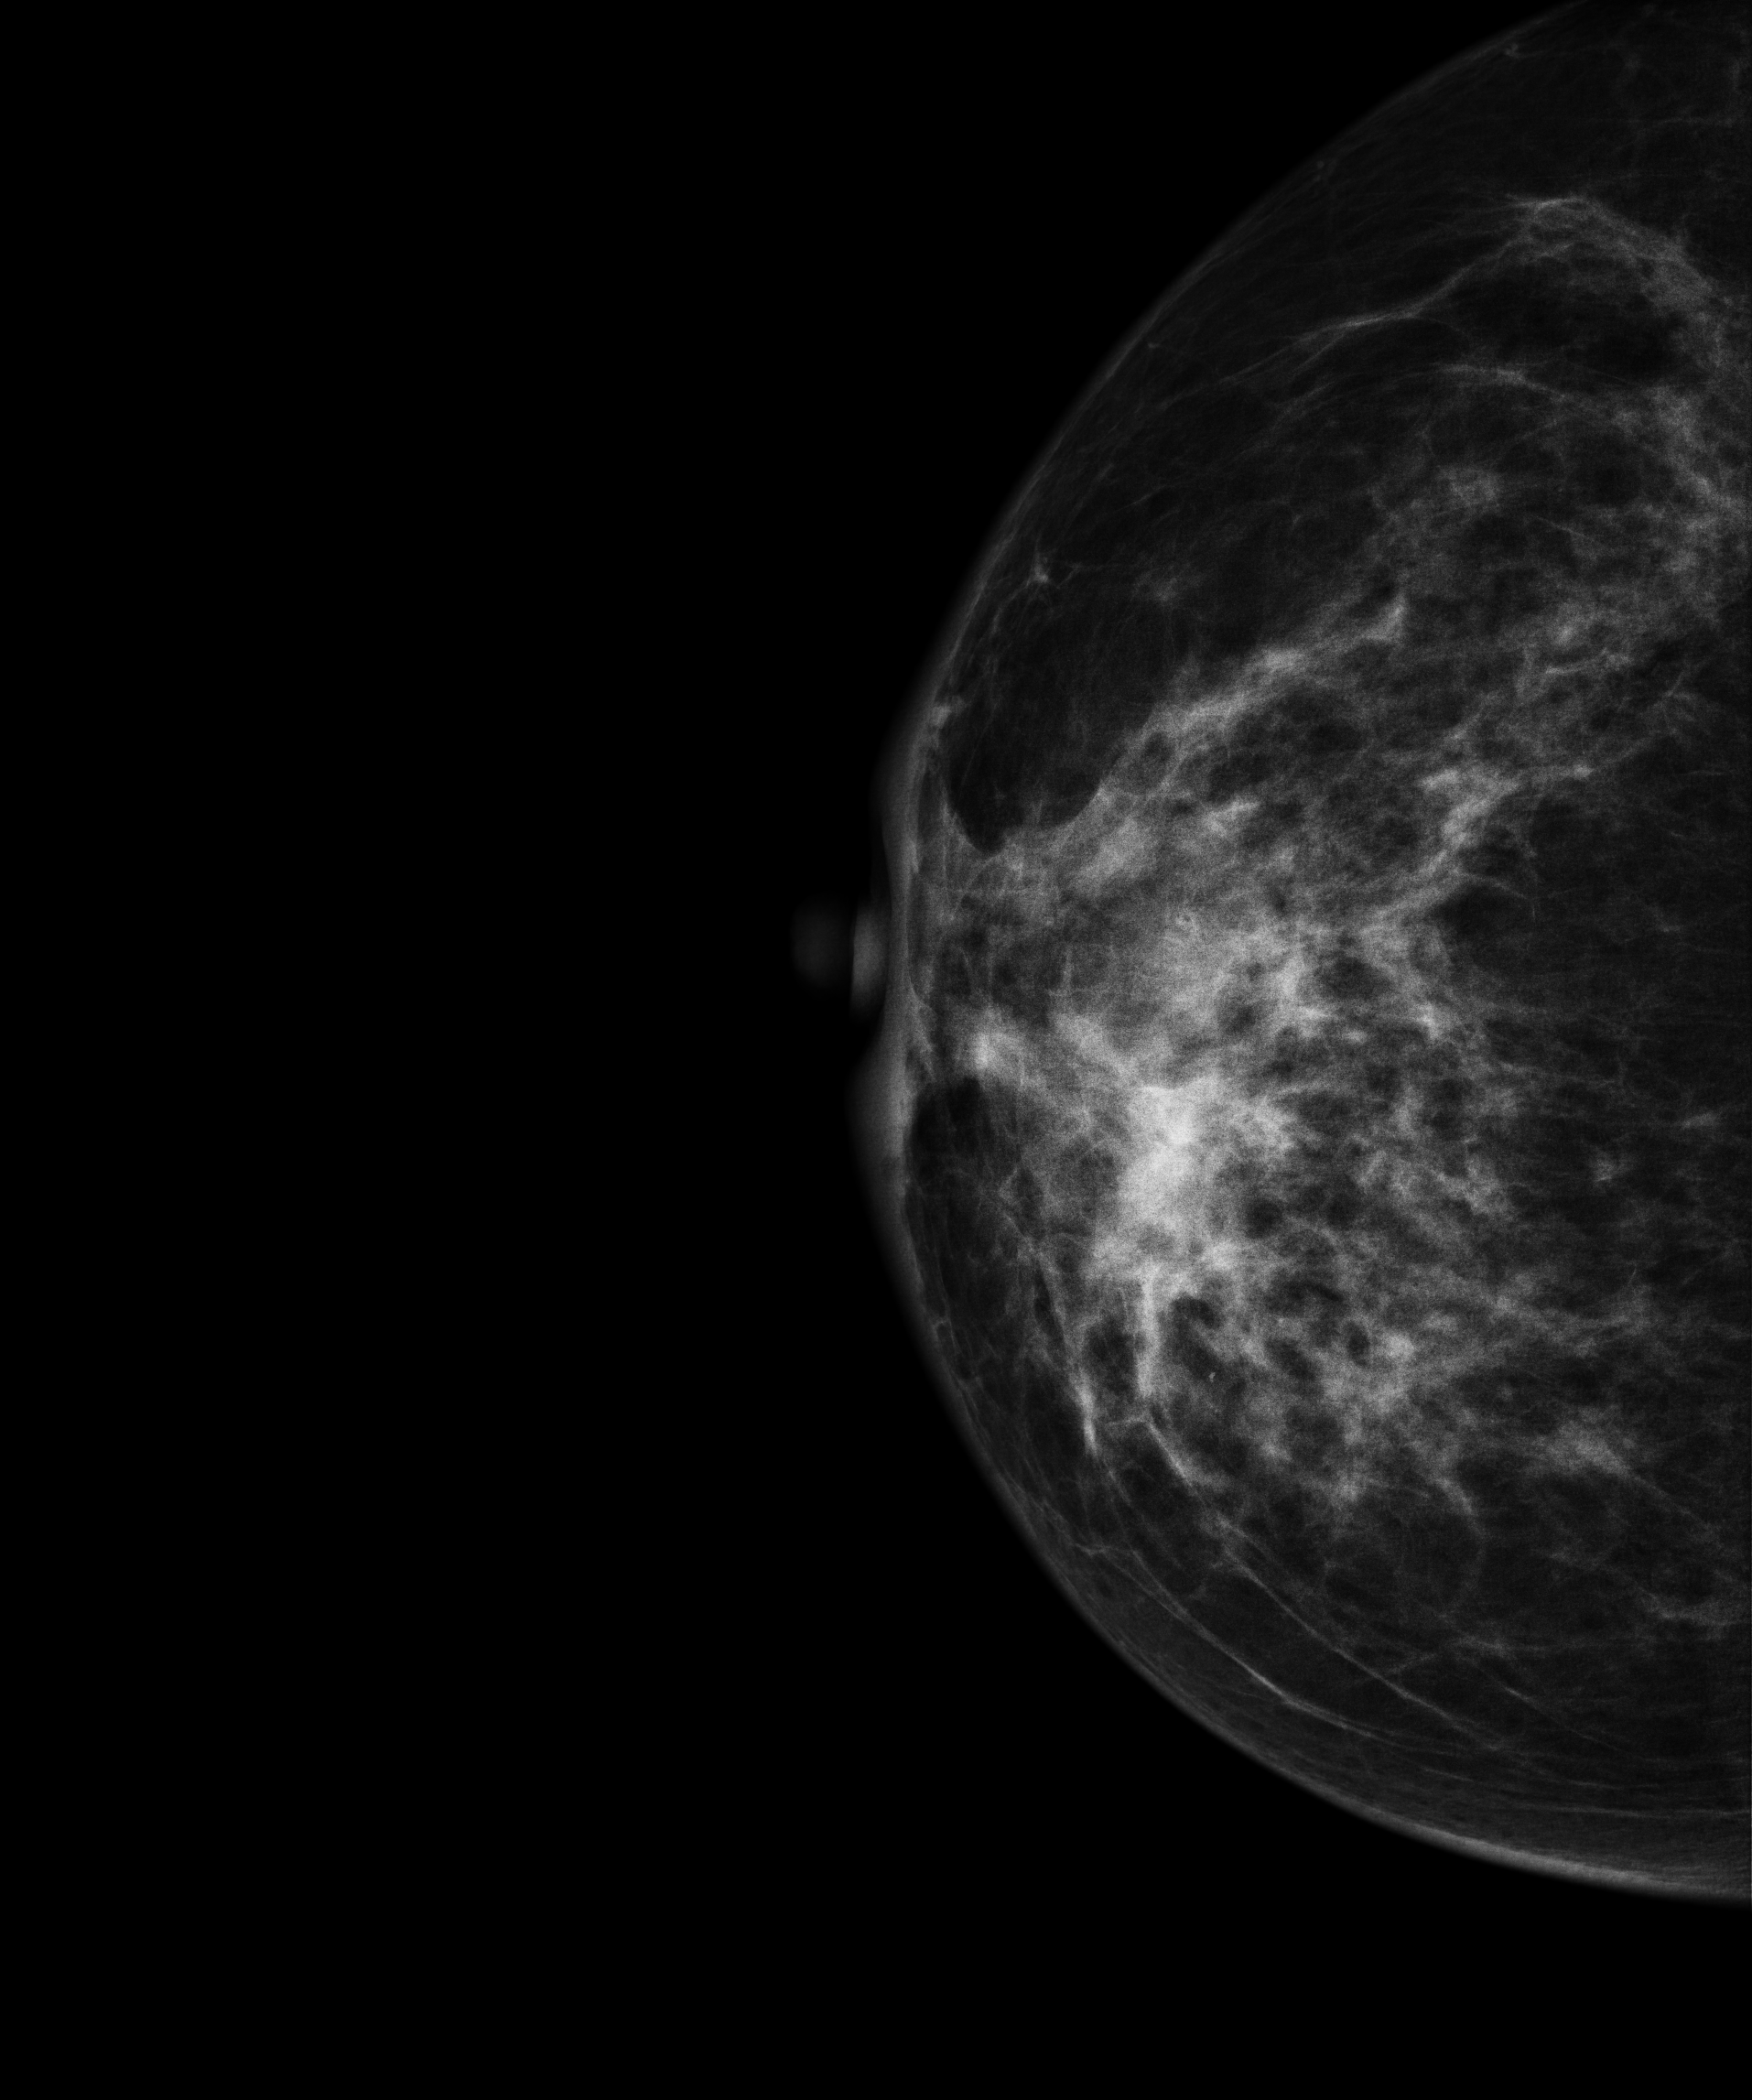
Mammogram — right cranio-caudal. Patient age 52.
This breast has a mass, histologically confirmed malignant. Molecular subtype: HER2-enriched.